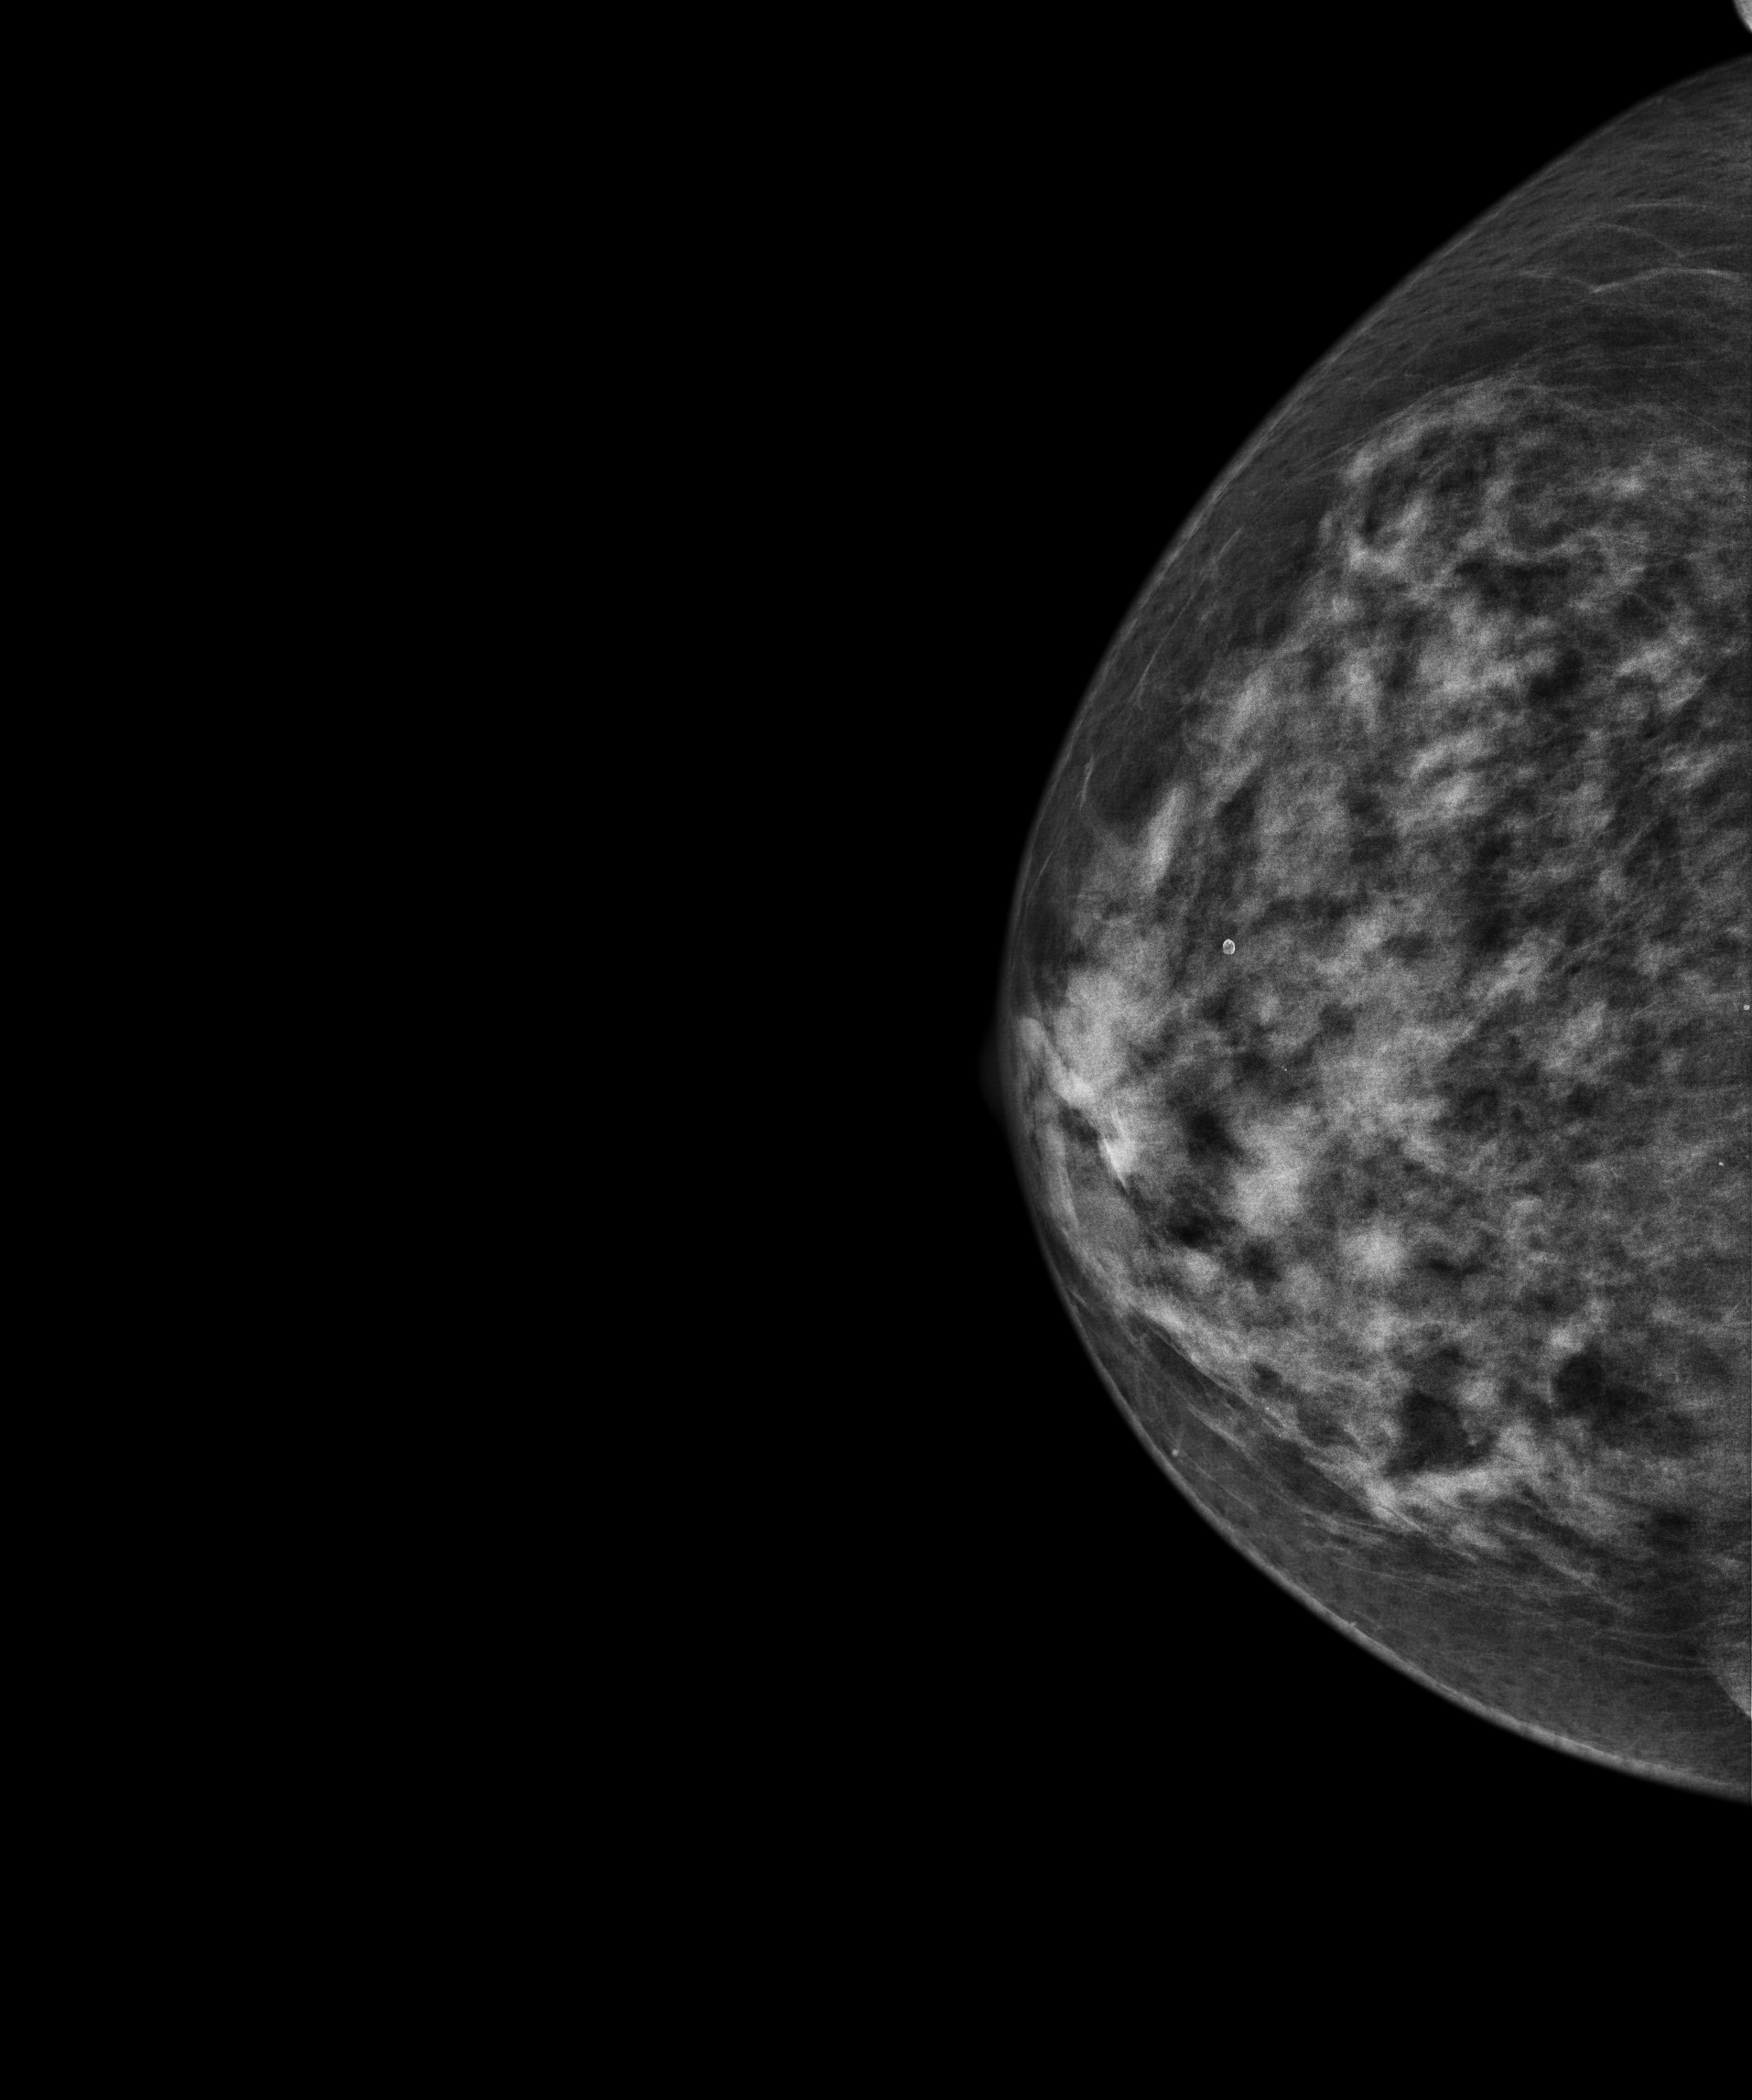
Cranio-caudal mammogram of the right breast. Patient age 67.
Contralateral breast — no documented abnormality on this side.